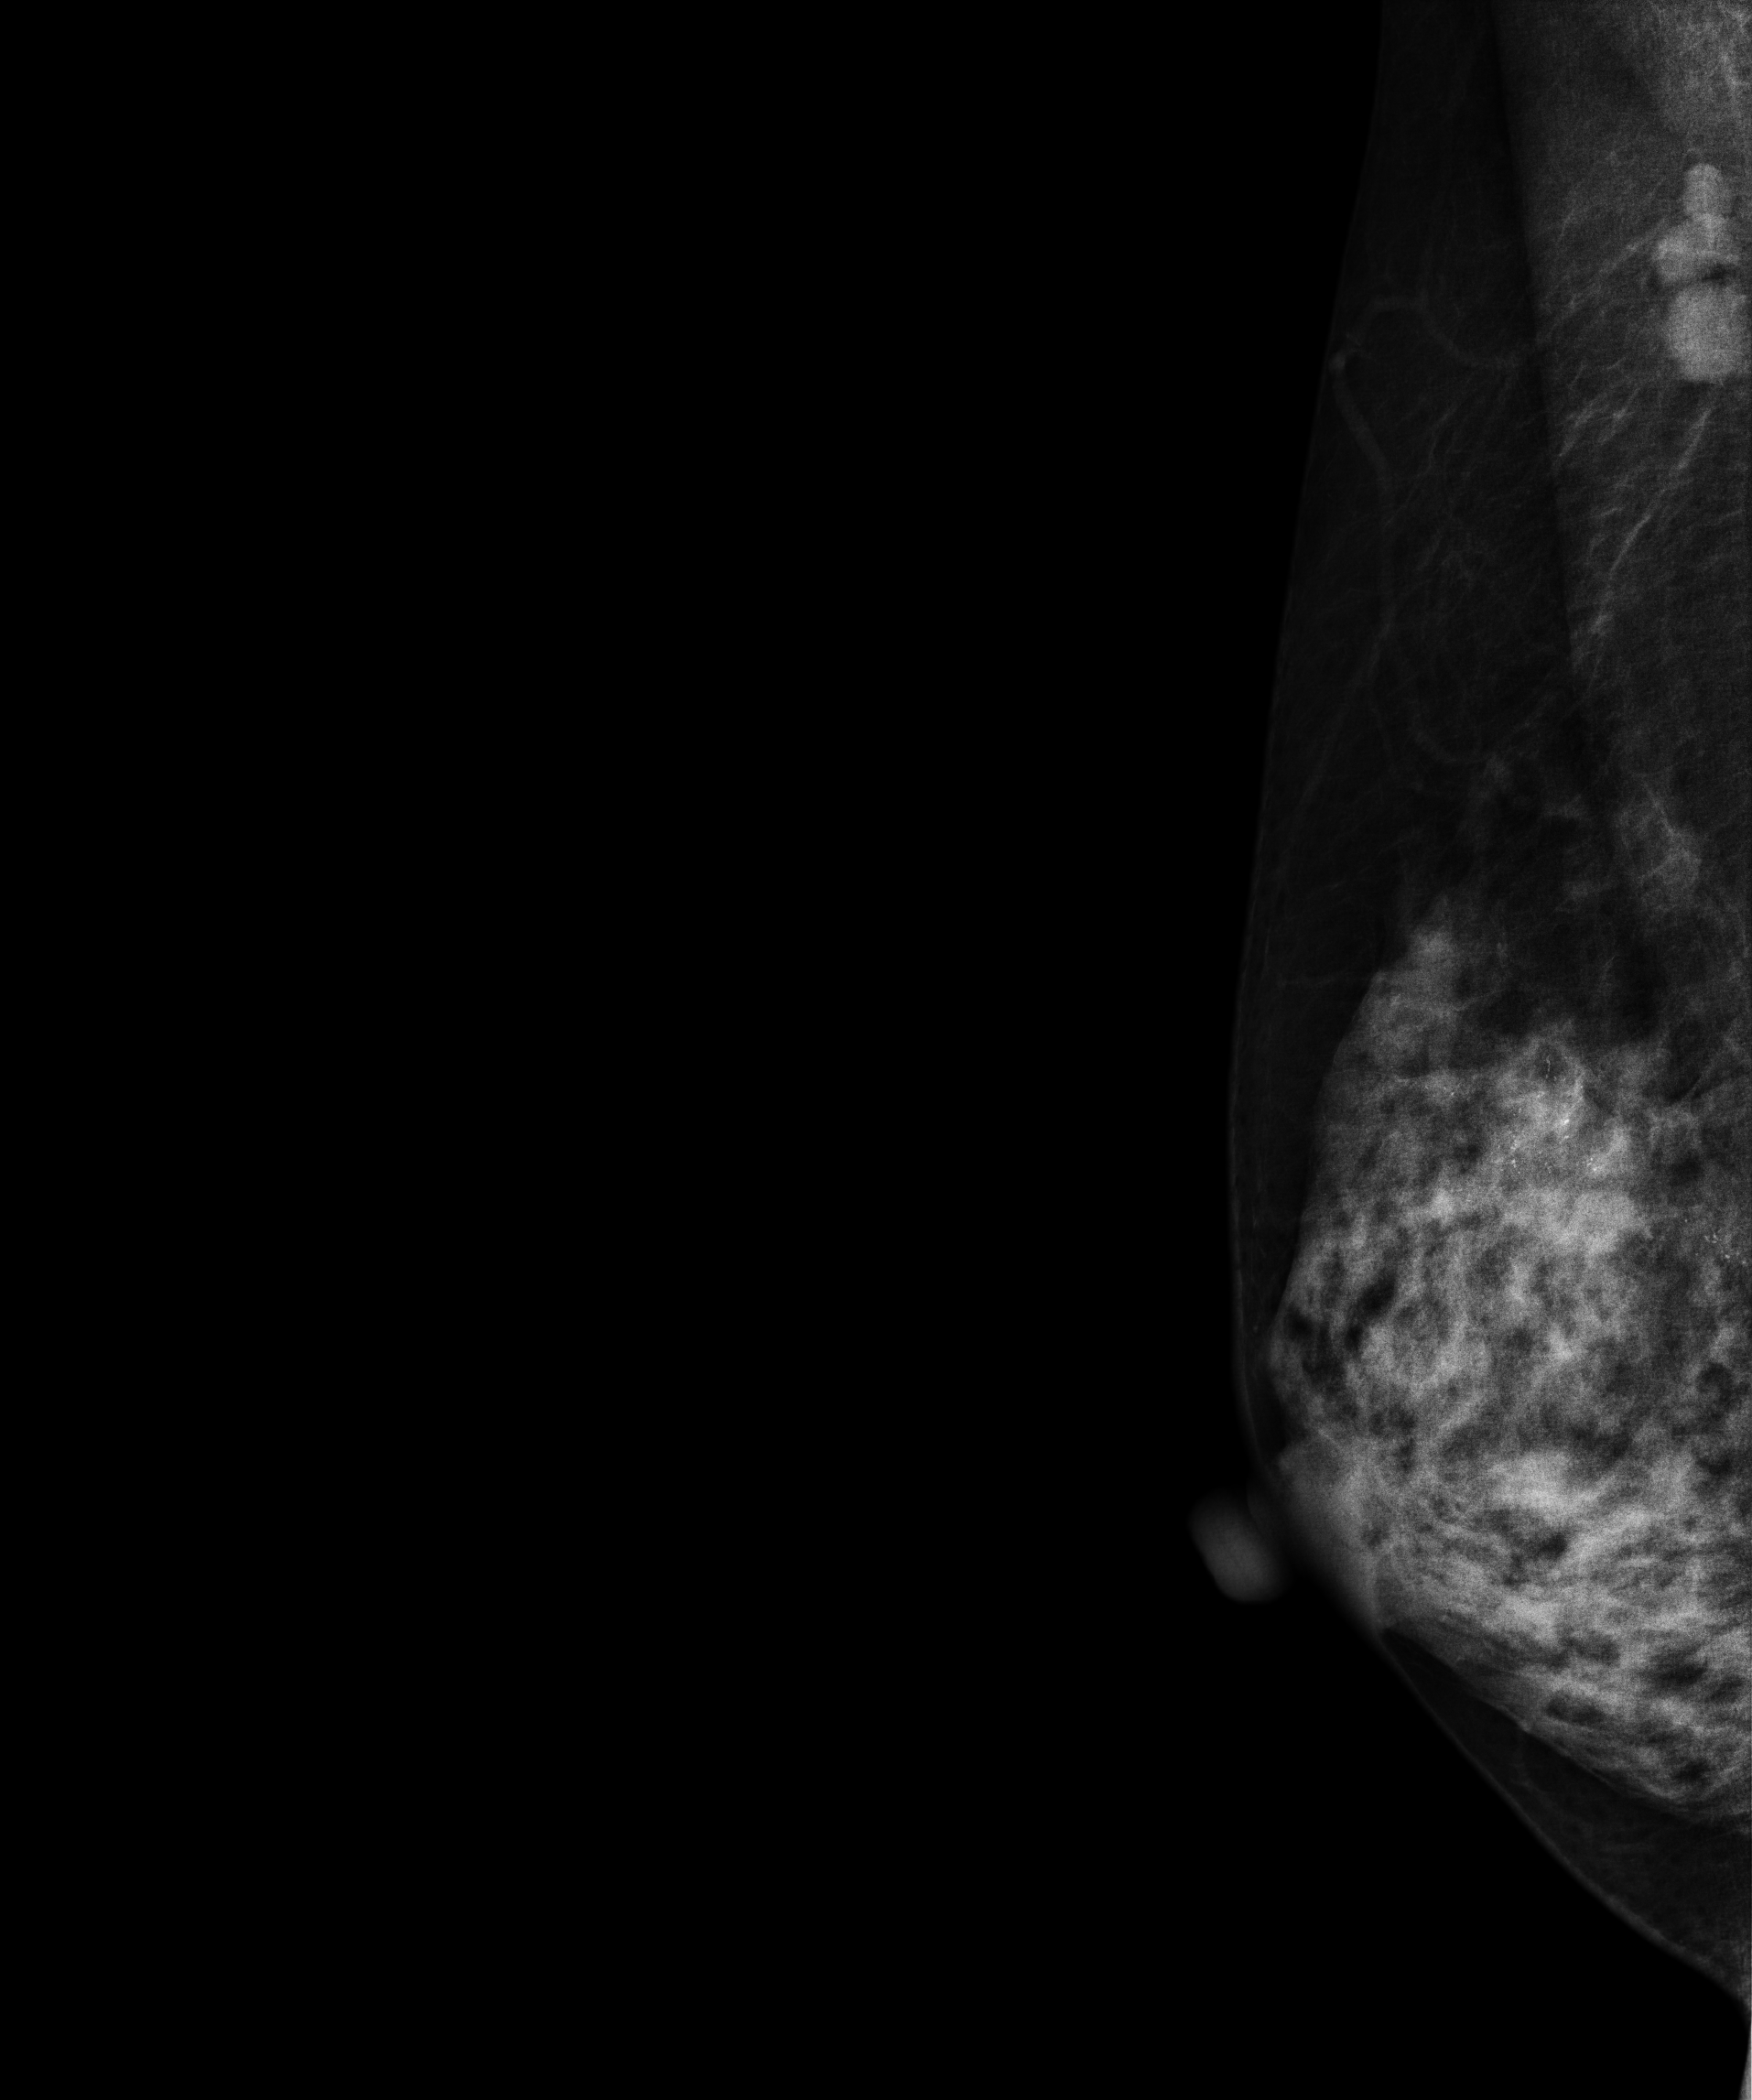
Medio-lateral oblique mammogram of the right breast. 50-year-old patient.
This breast has calcifications, biopsy-confirmed malignant. Molecular subtype: luminal B.